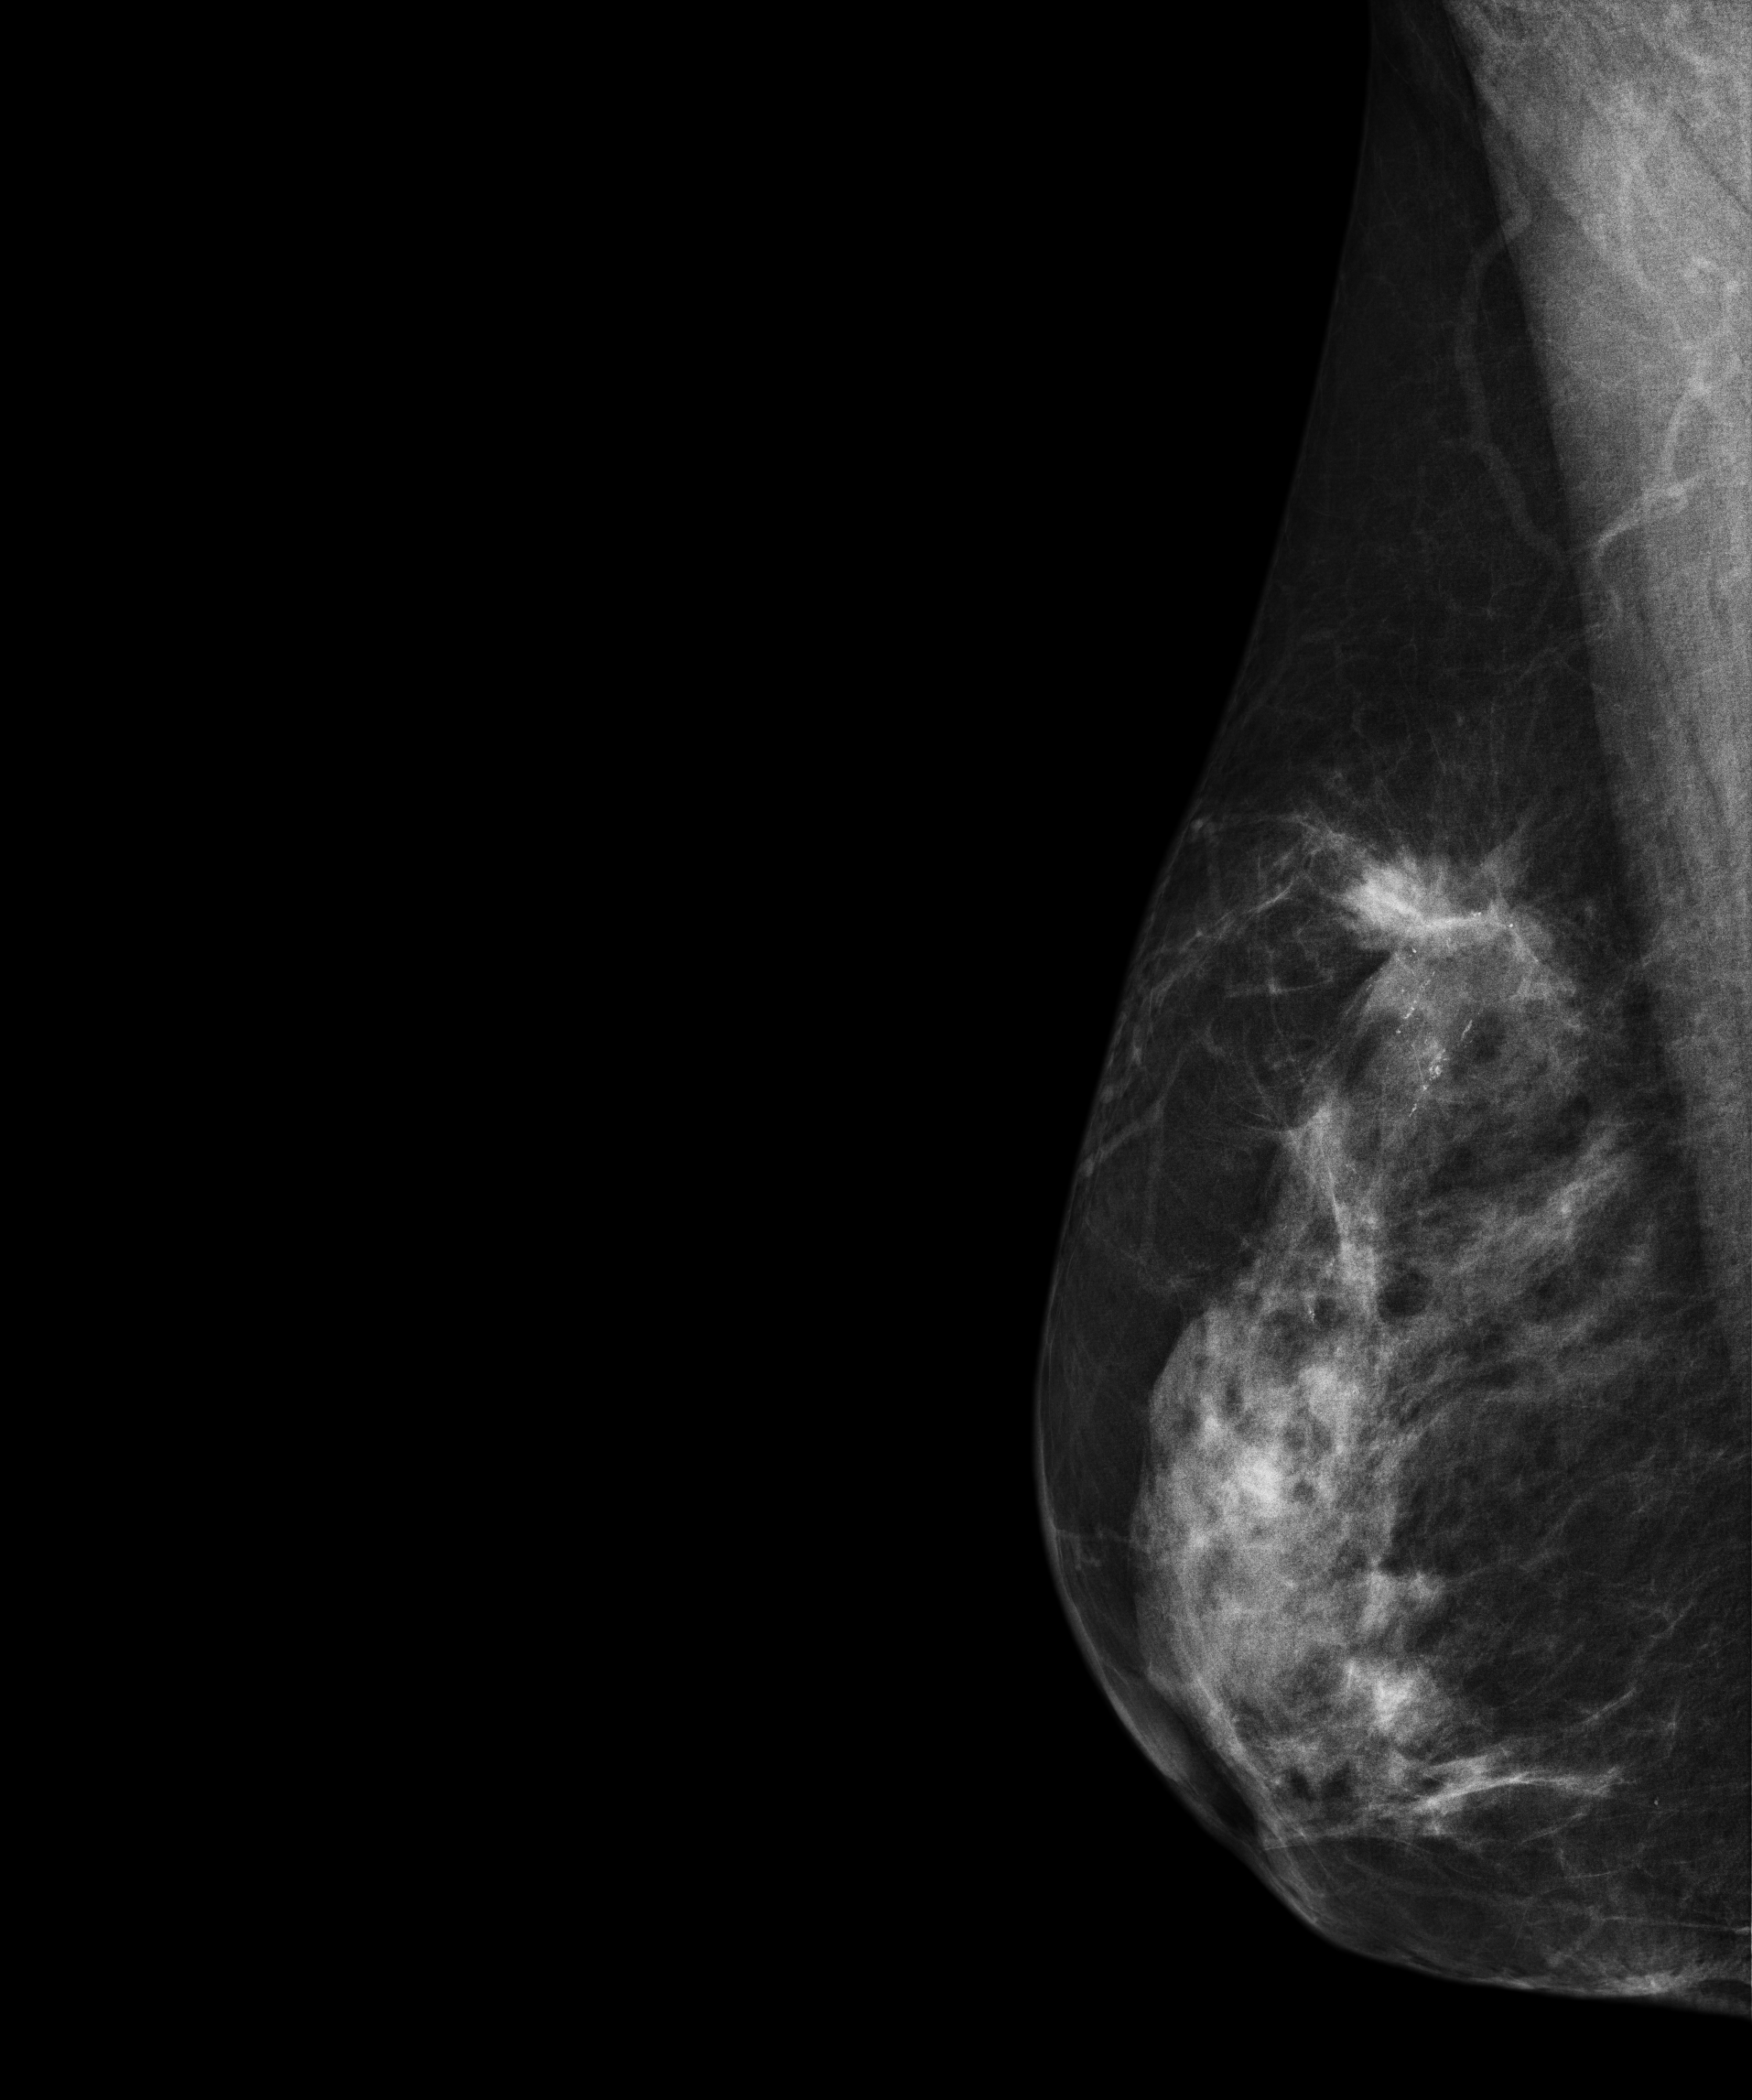
Right-breast mammogram, medio-lateral oblique. 64 y/o patient.
This breast has a mass and calcifications, biopsy-proven malignant. Molecular subtype: luminal B.